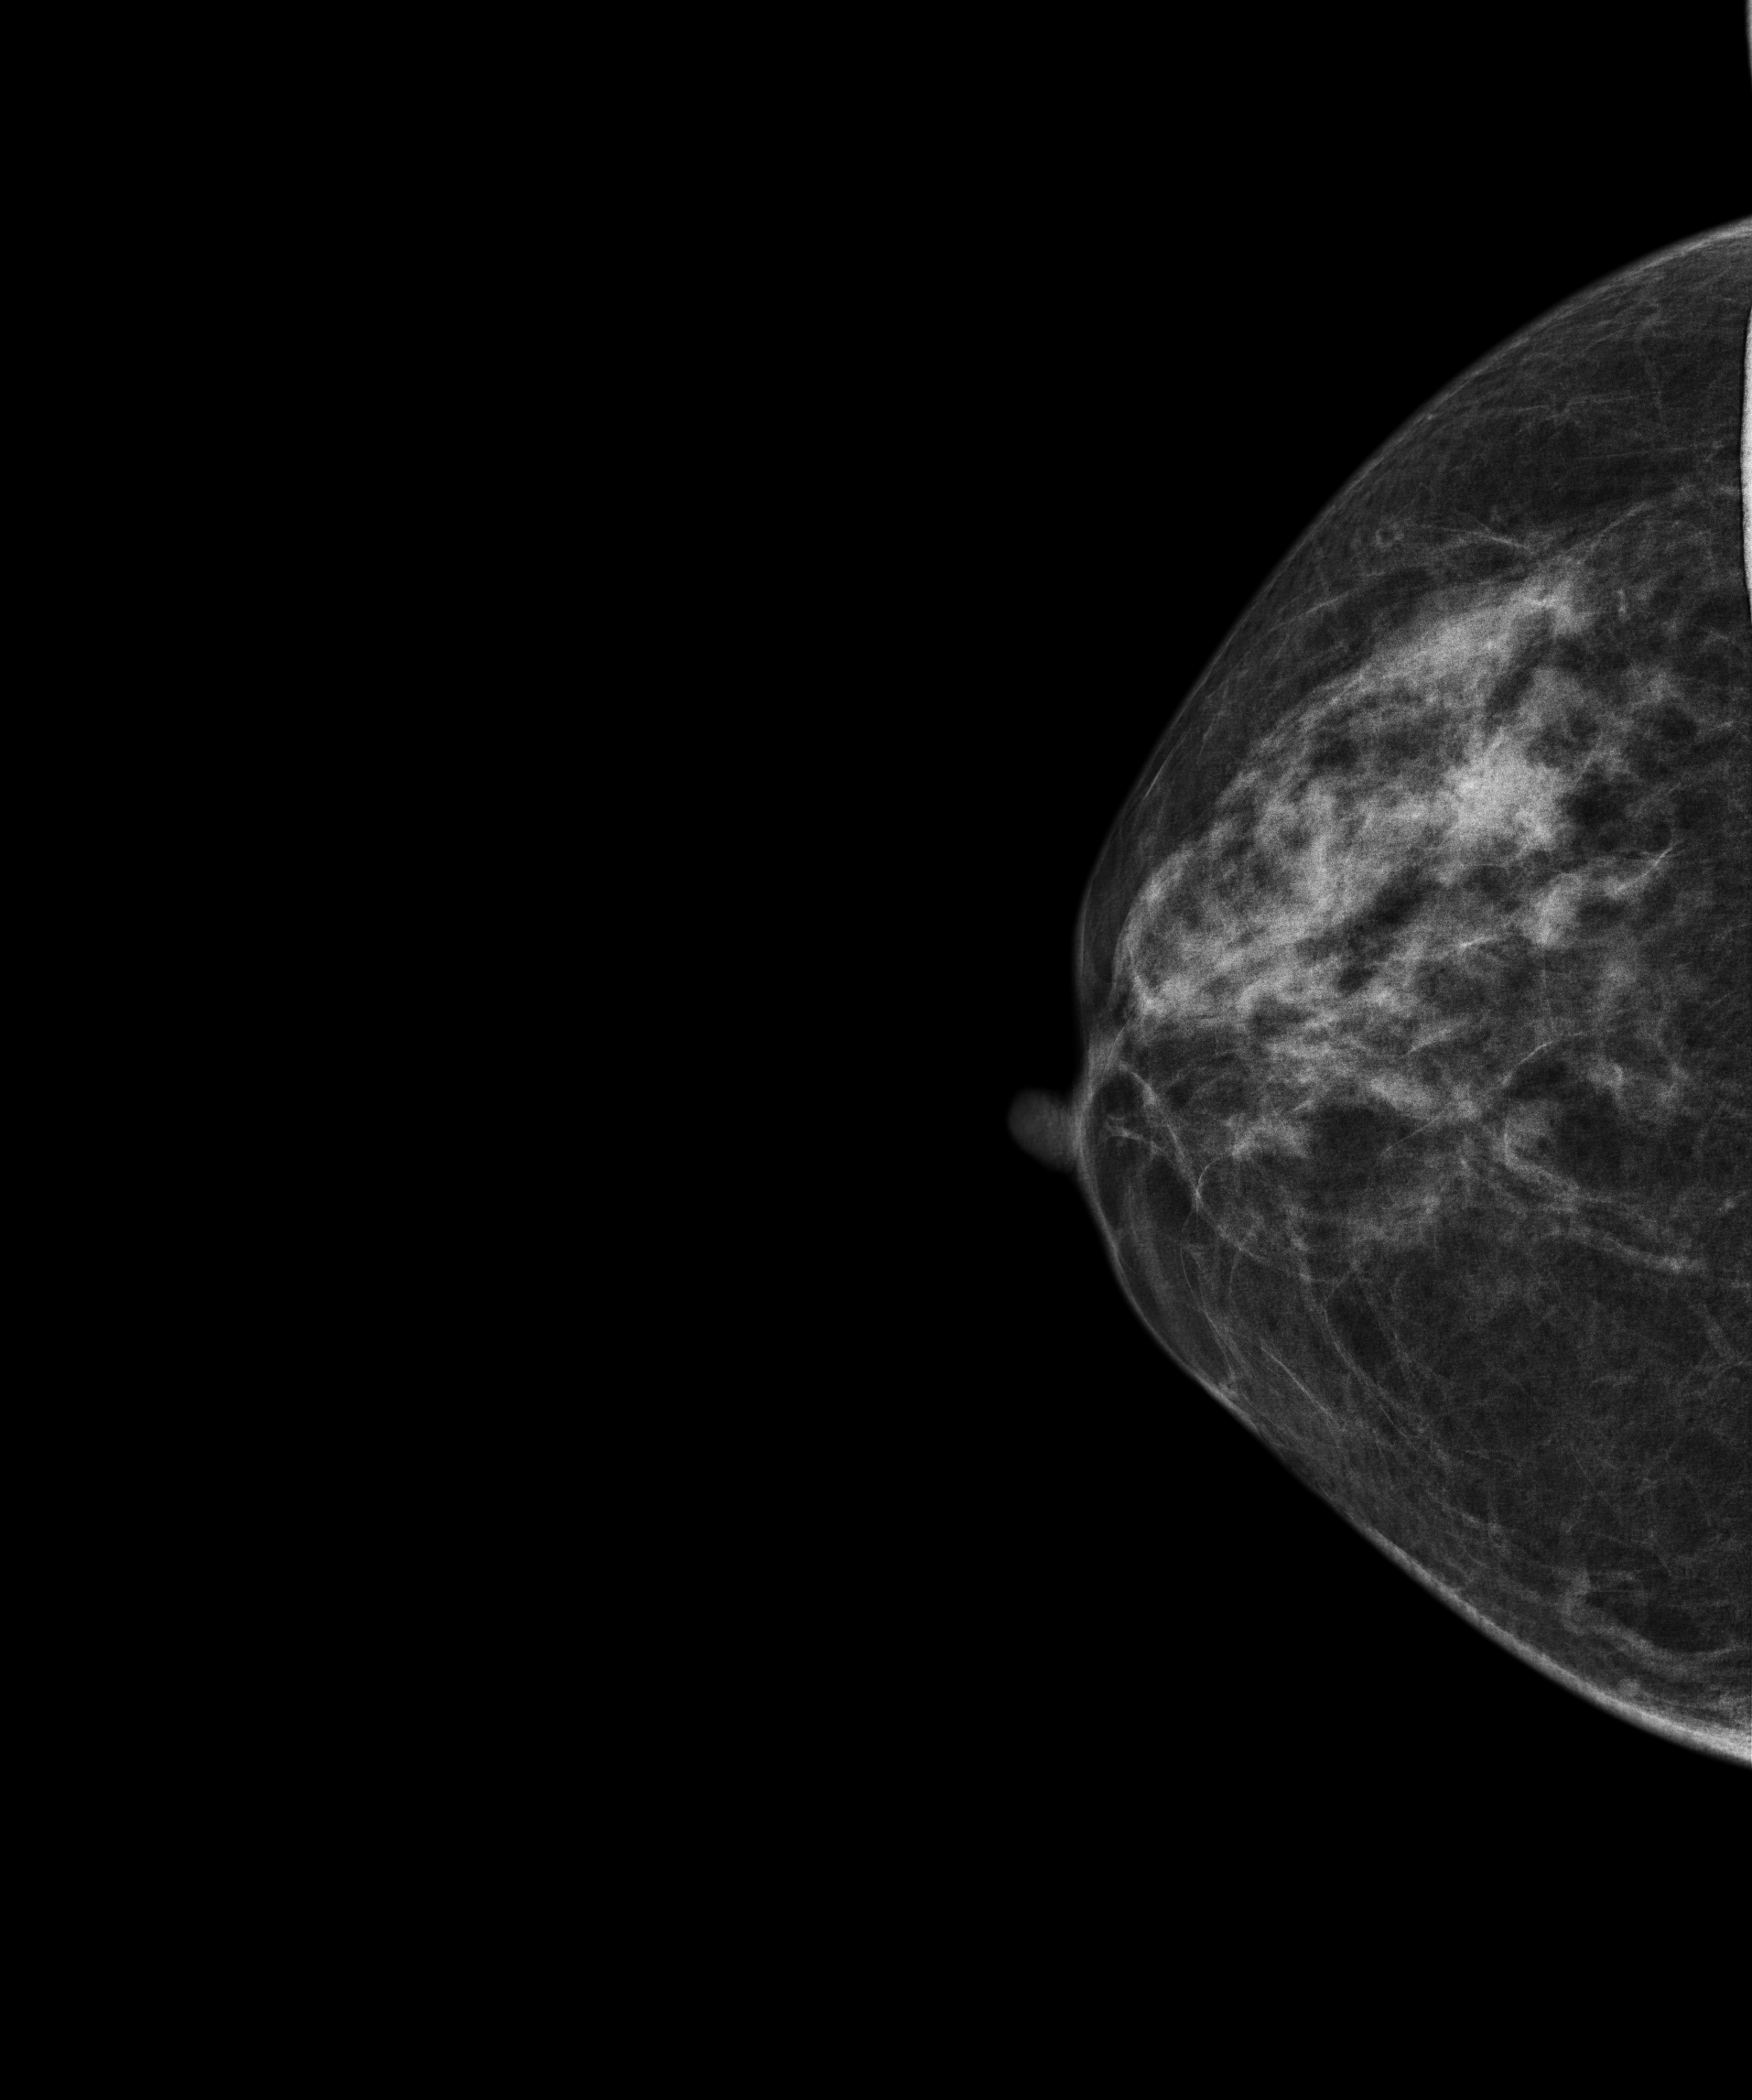
Mammogram, right breast, cranio-caudal view. Patient age 65.
Contralateral breast — no documented abnormality on this side.